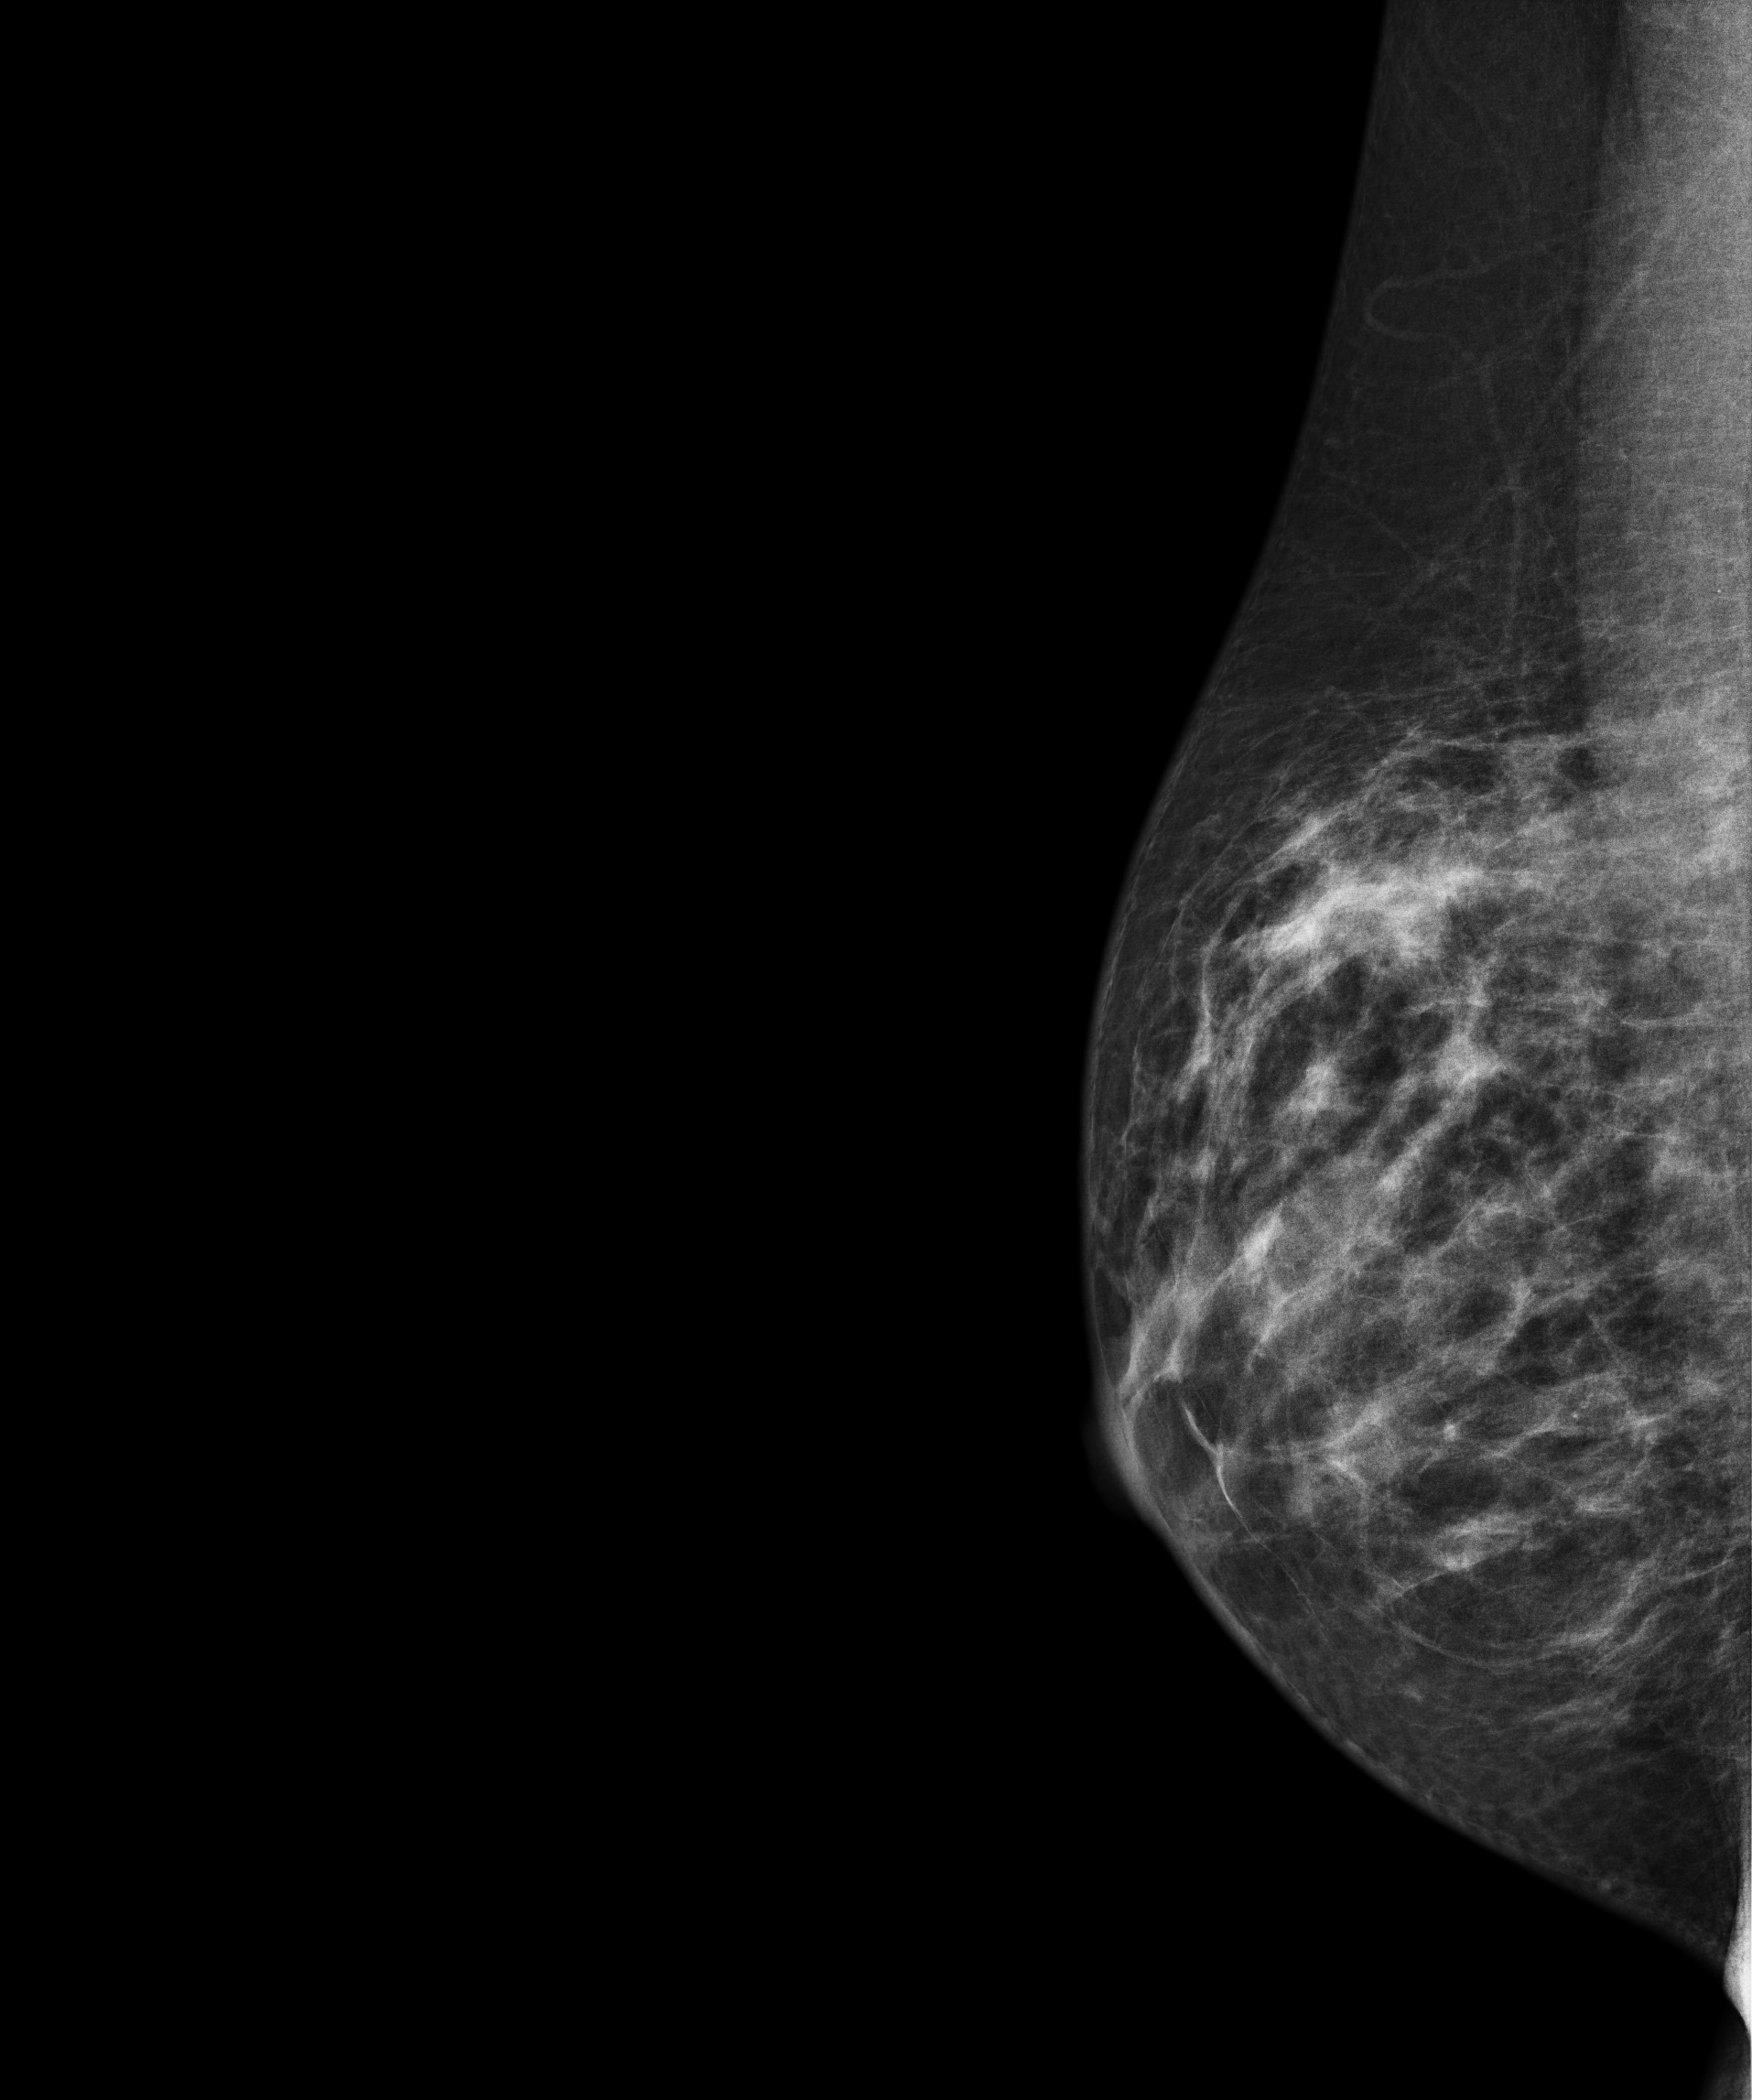
Right-breast mammogram, MLO. 29-year-old patient.
Contralateral breast — no documented abnormality on this side.